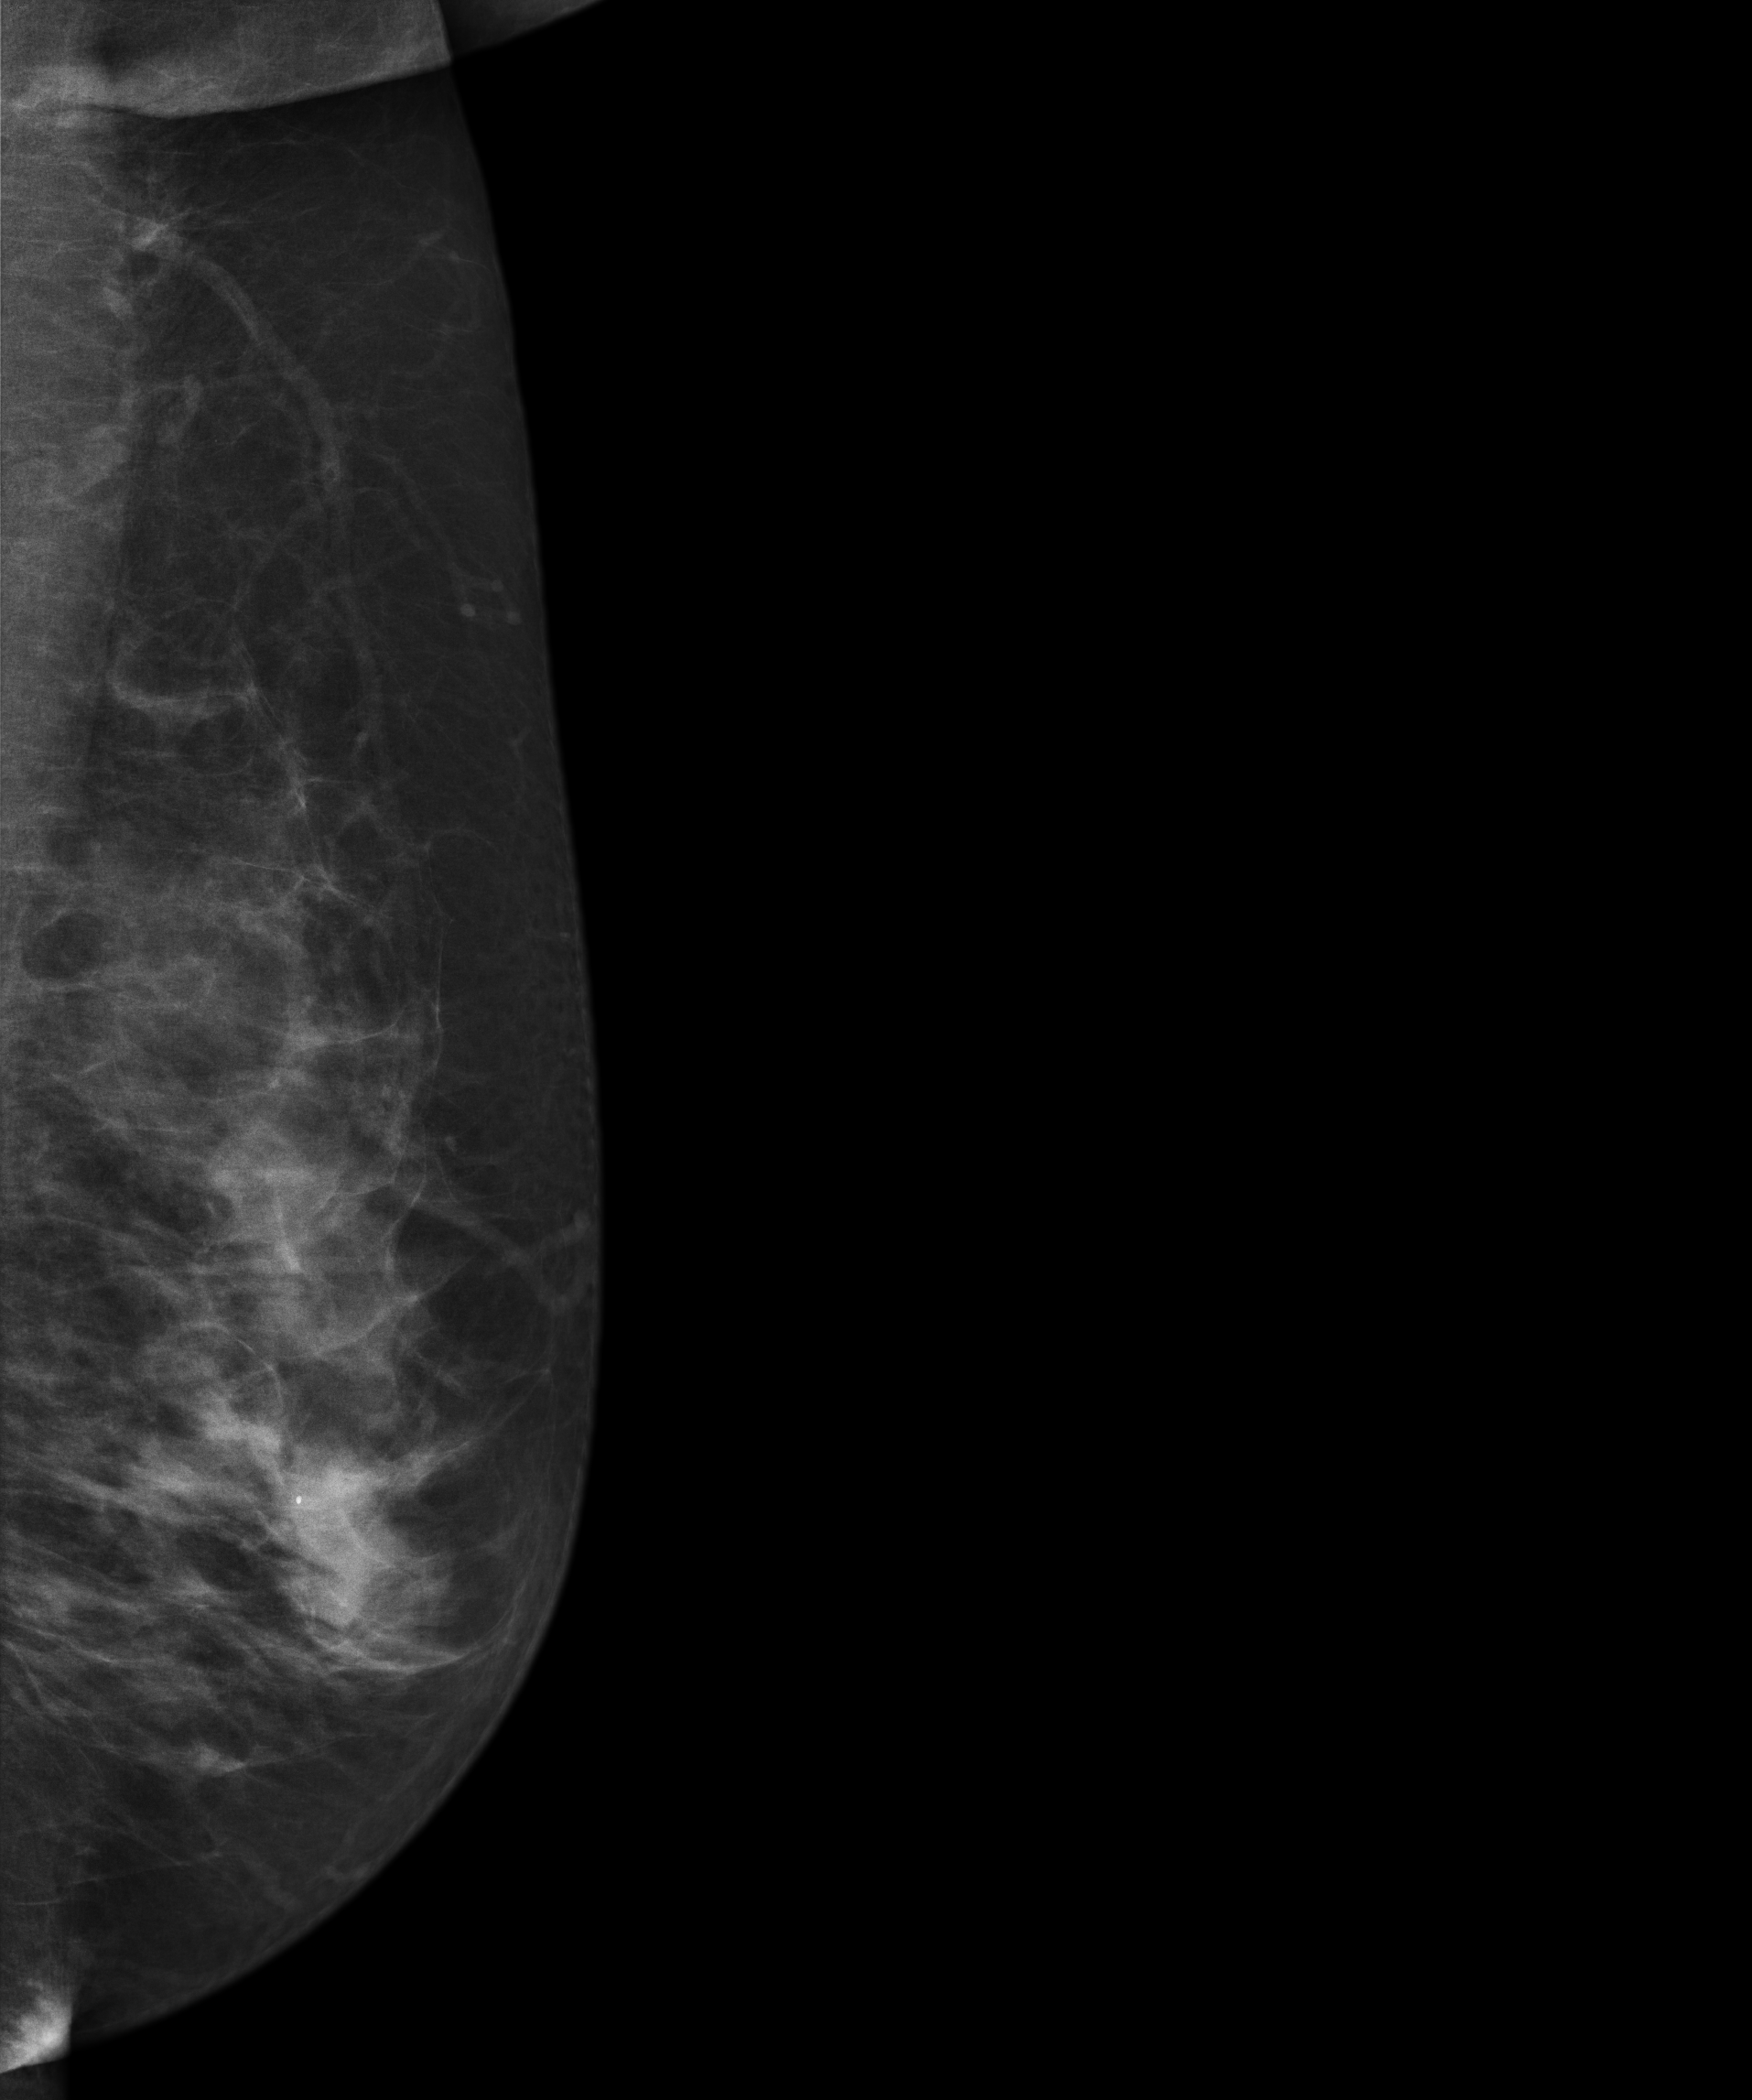
Left-breast mammogram, MLO. Patient age 51.
This breast has a mass, biopsy-proven malignant.